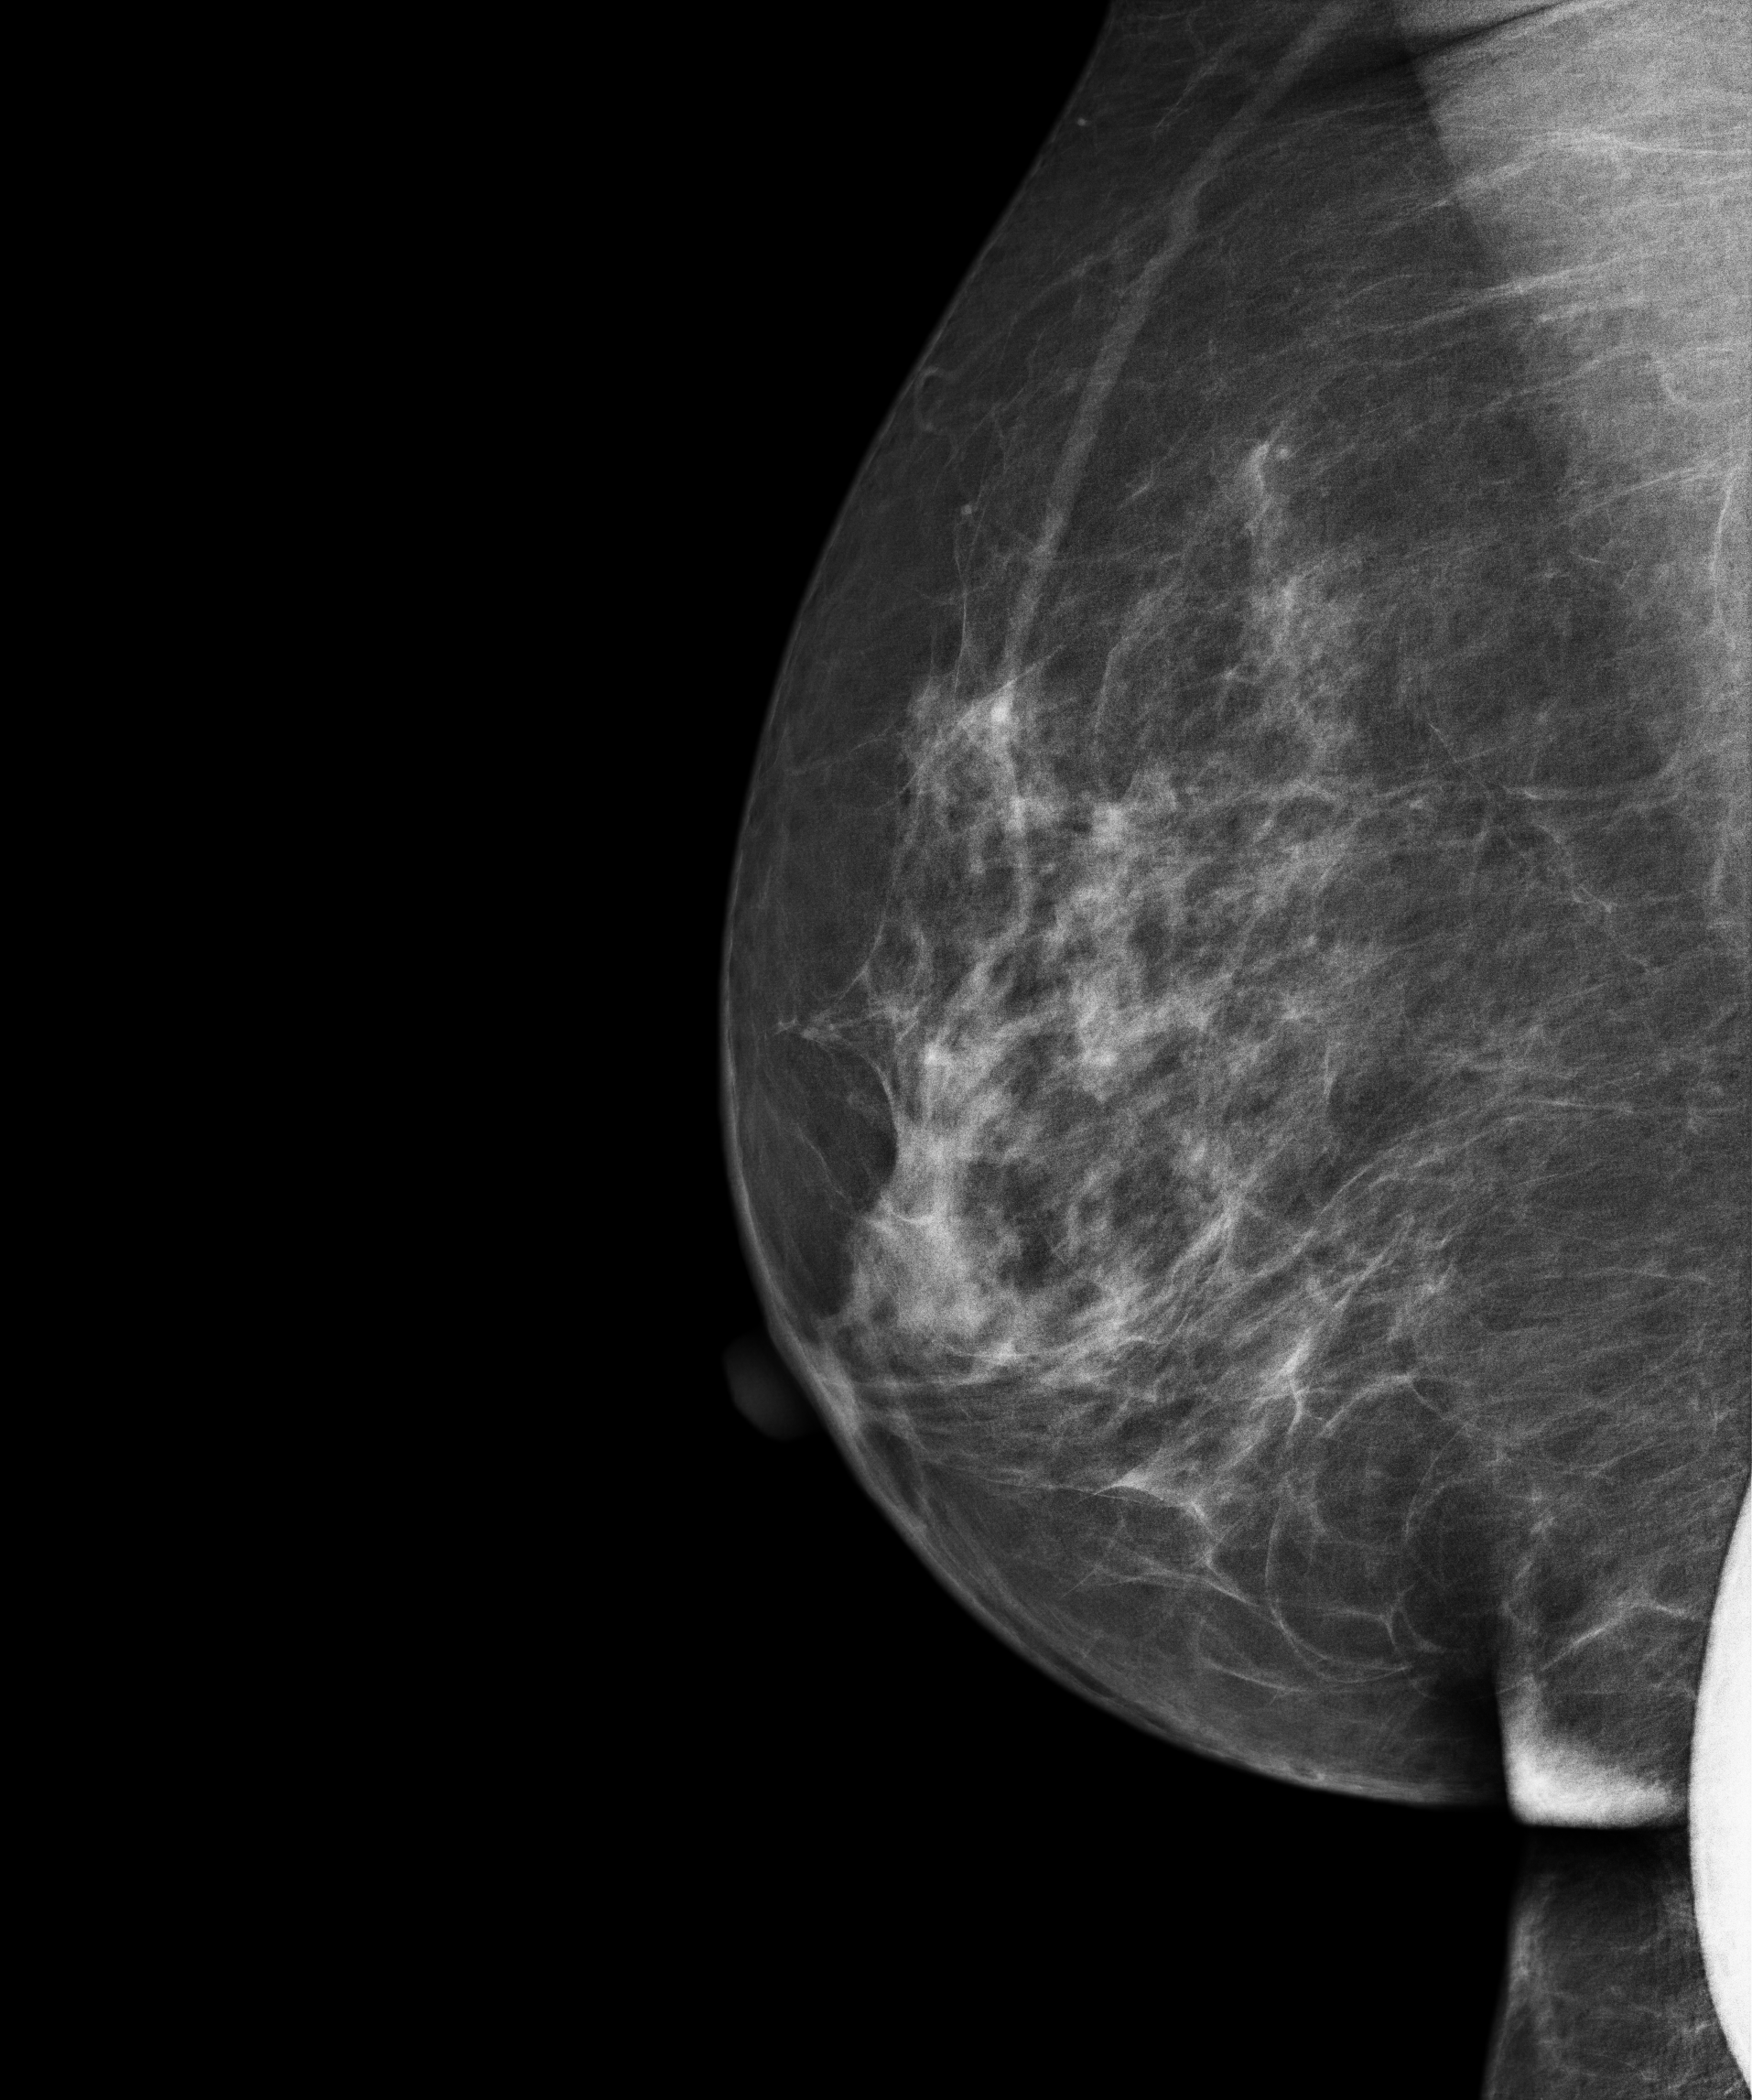
MLO mammogram of the right breast. Patient age 56.
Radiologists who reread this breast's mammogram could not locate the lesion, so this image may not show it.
This breast has a mass, pathology-confirmed benign.